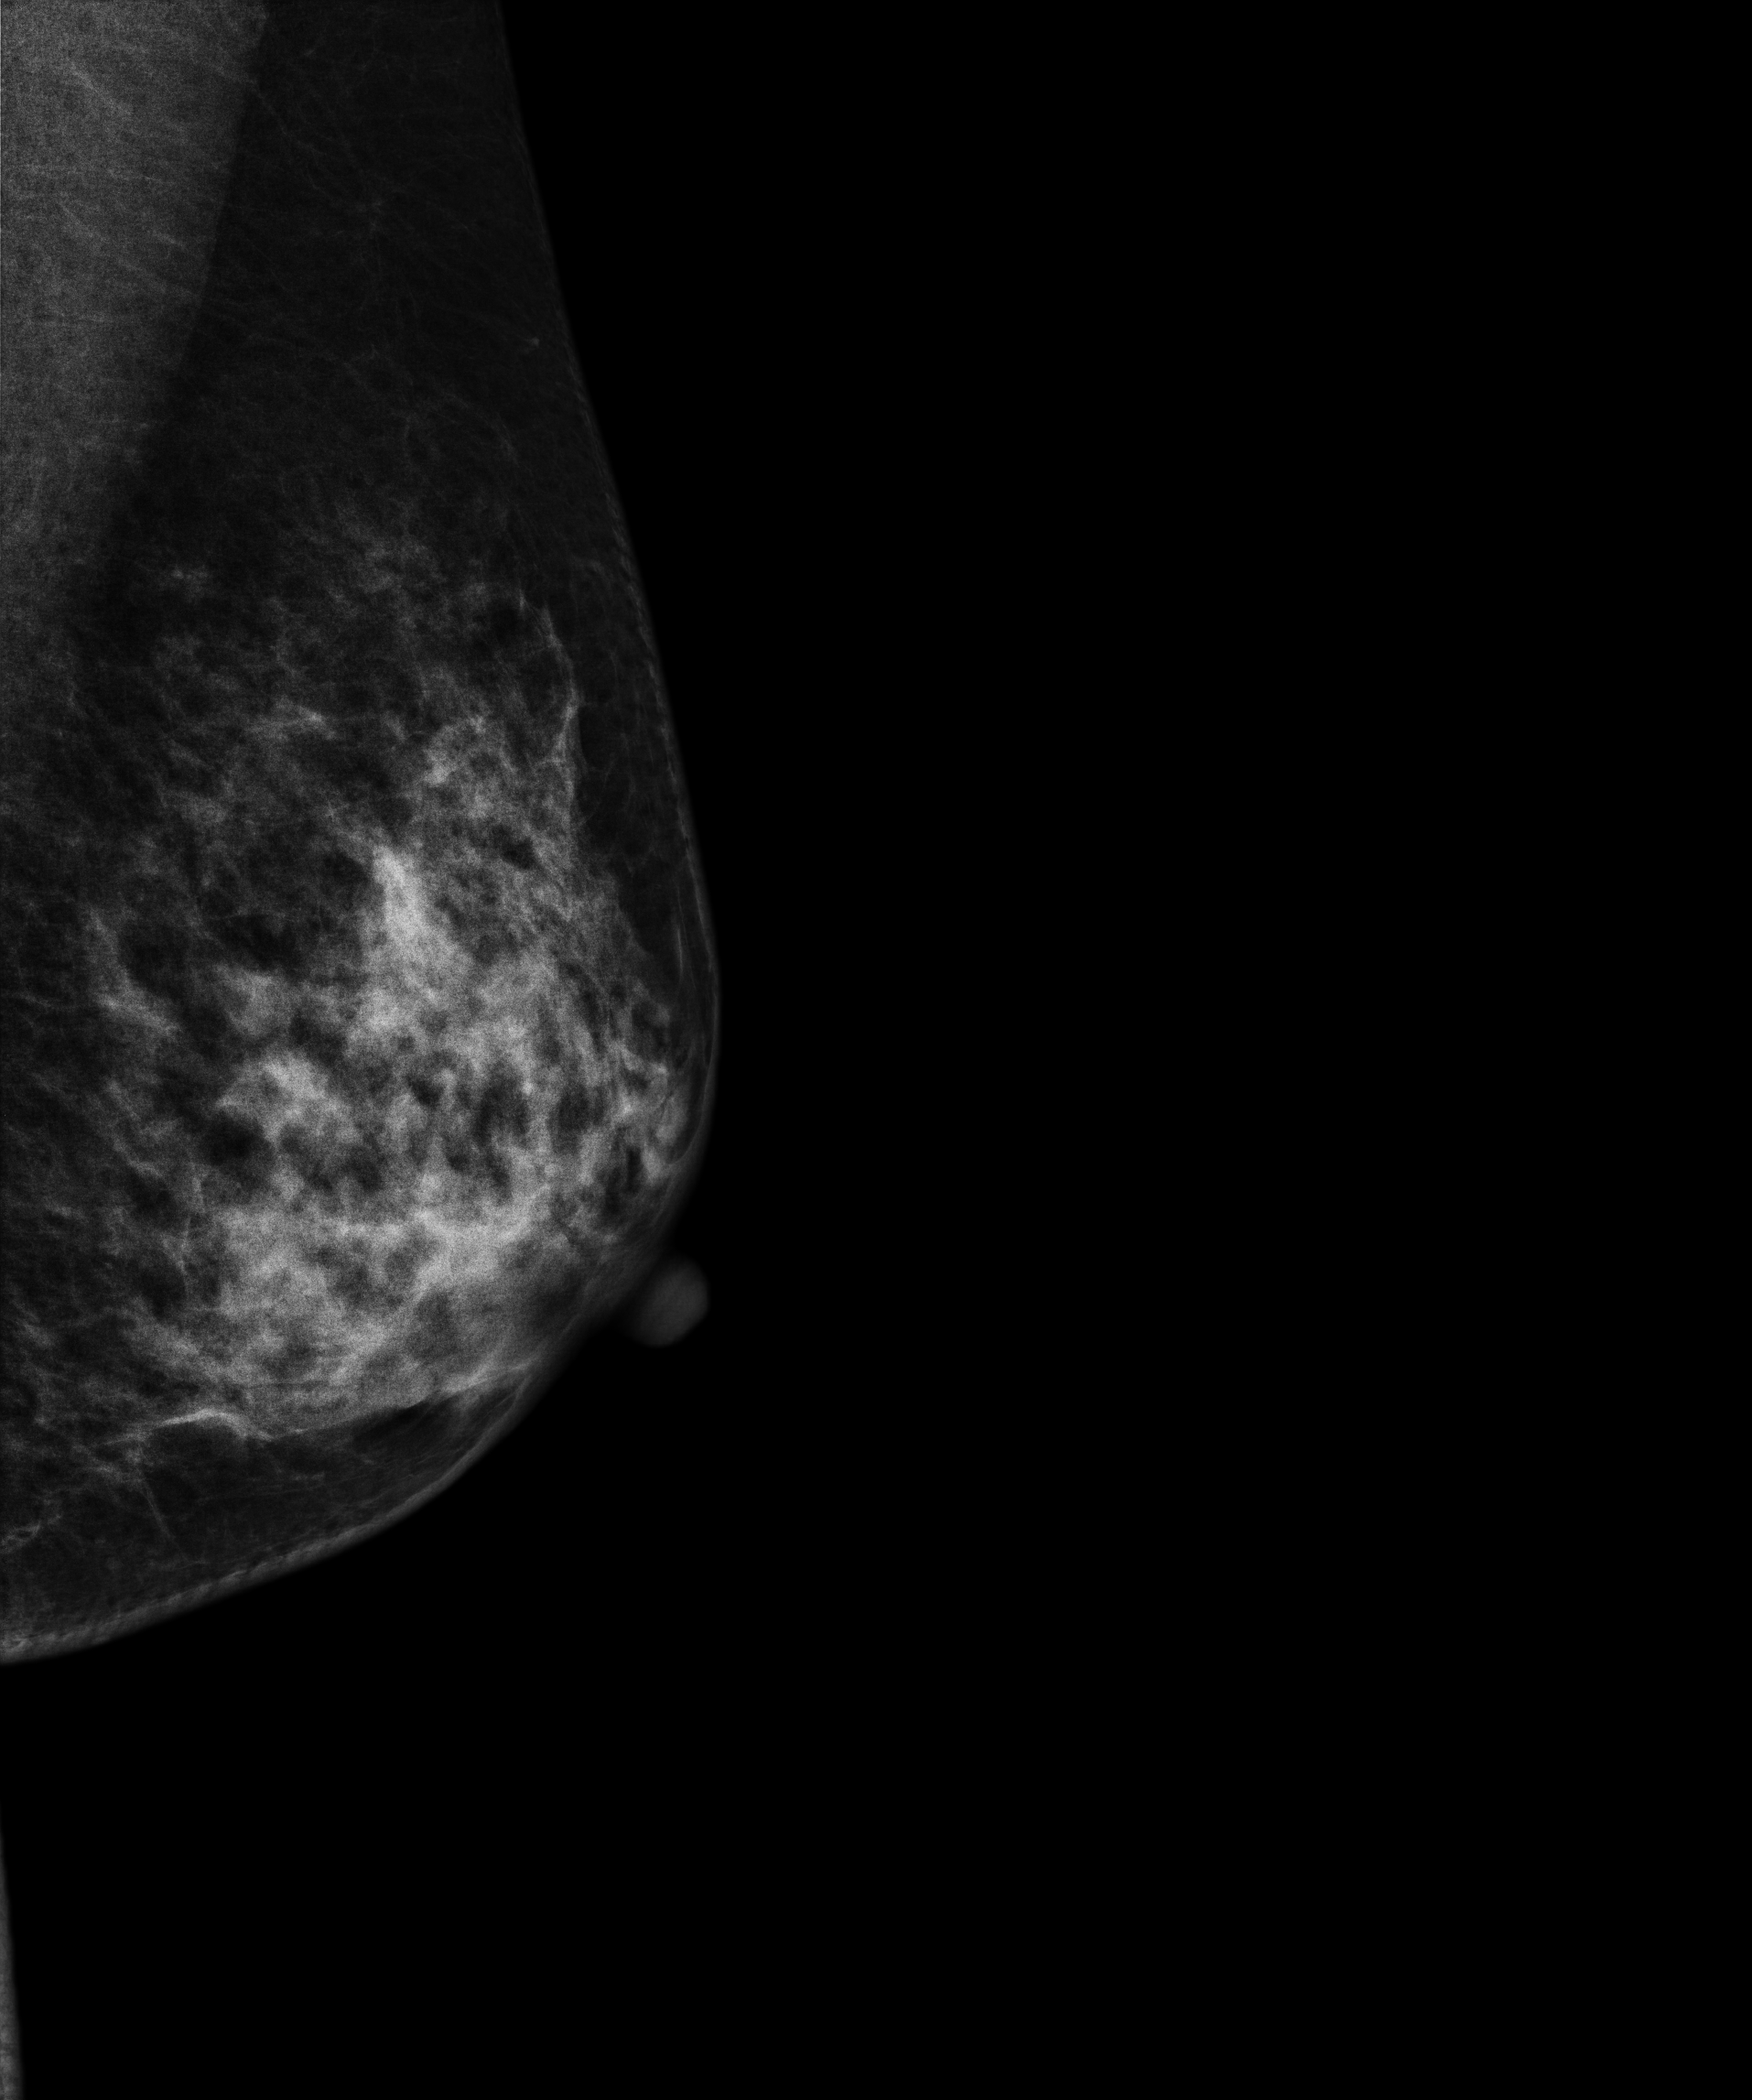
MLO mammogram of the left breast. 53-year-old patient.
Contralateral breast — no documented abnormality on this side.